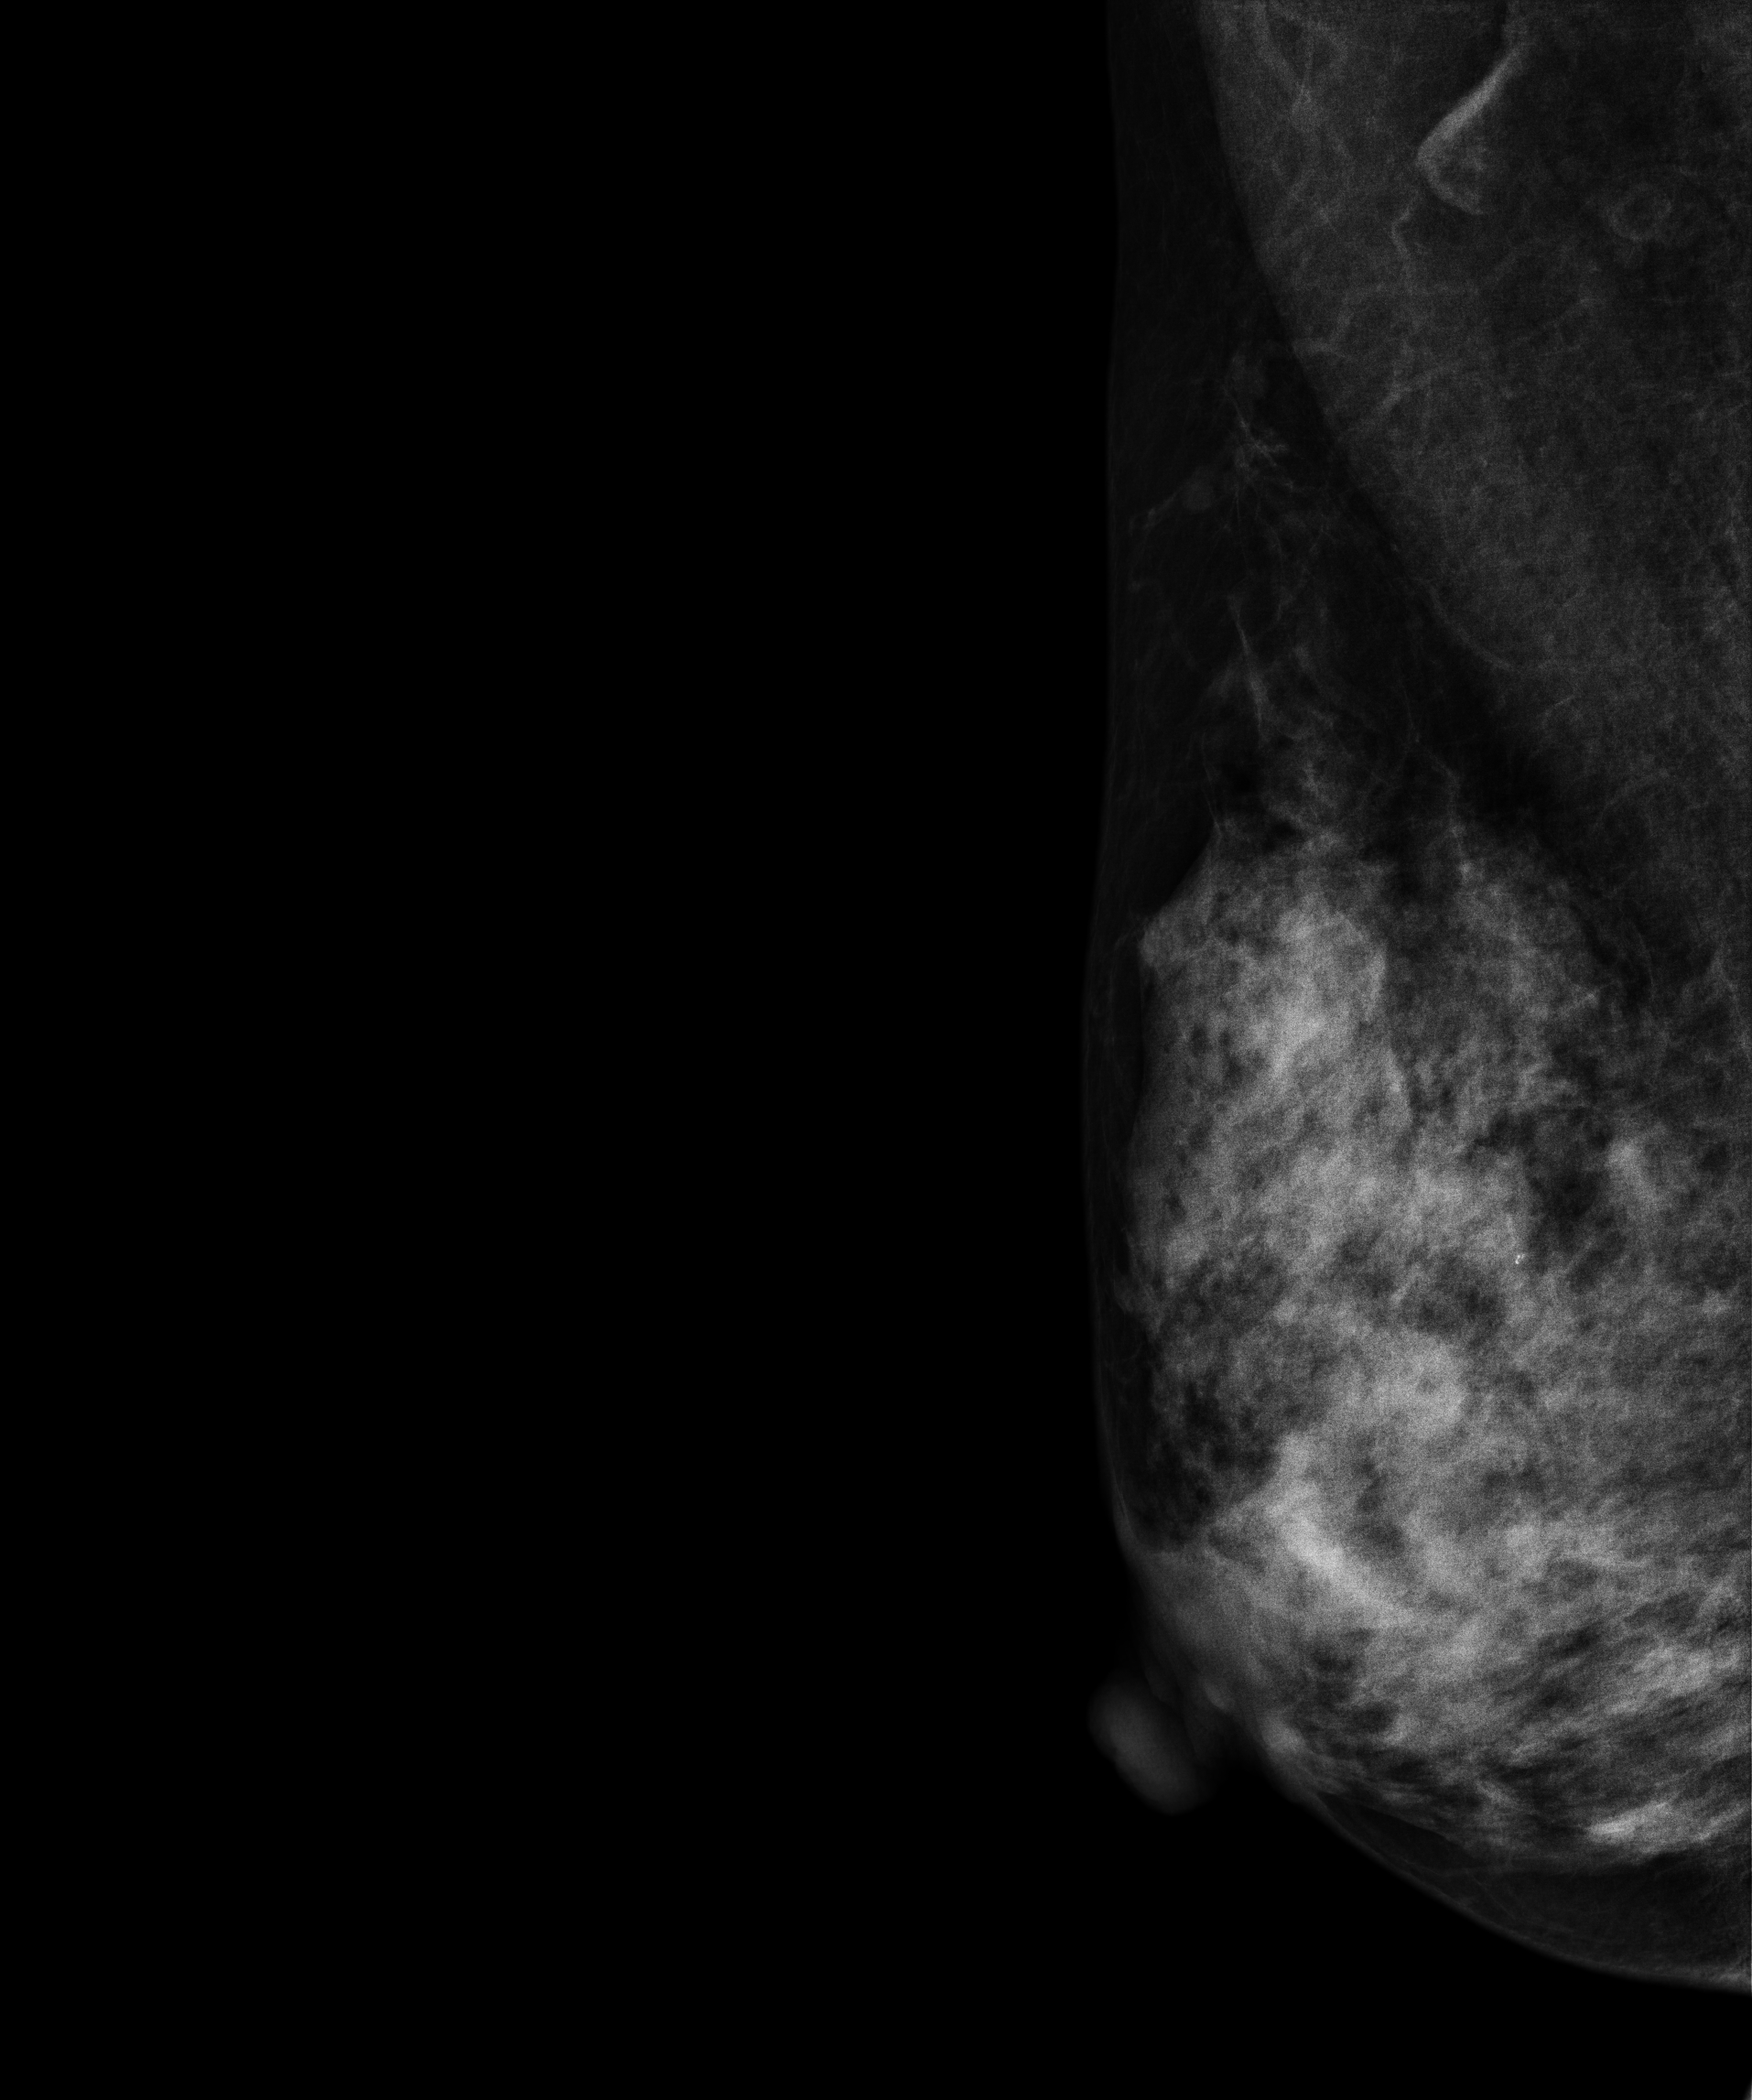
Right-breast mammogram, MLO. Patient age 45.
Contralateral breast — no documented abnormality on this side.